Digital mammography. Left breast, MLO projection. 49 y/o patient.
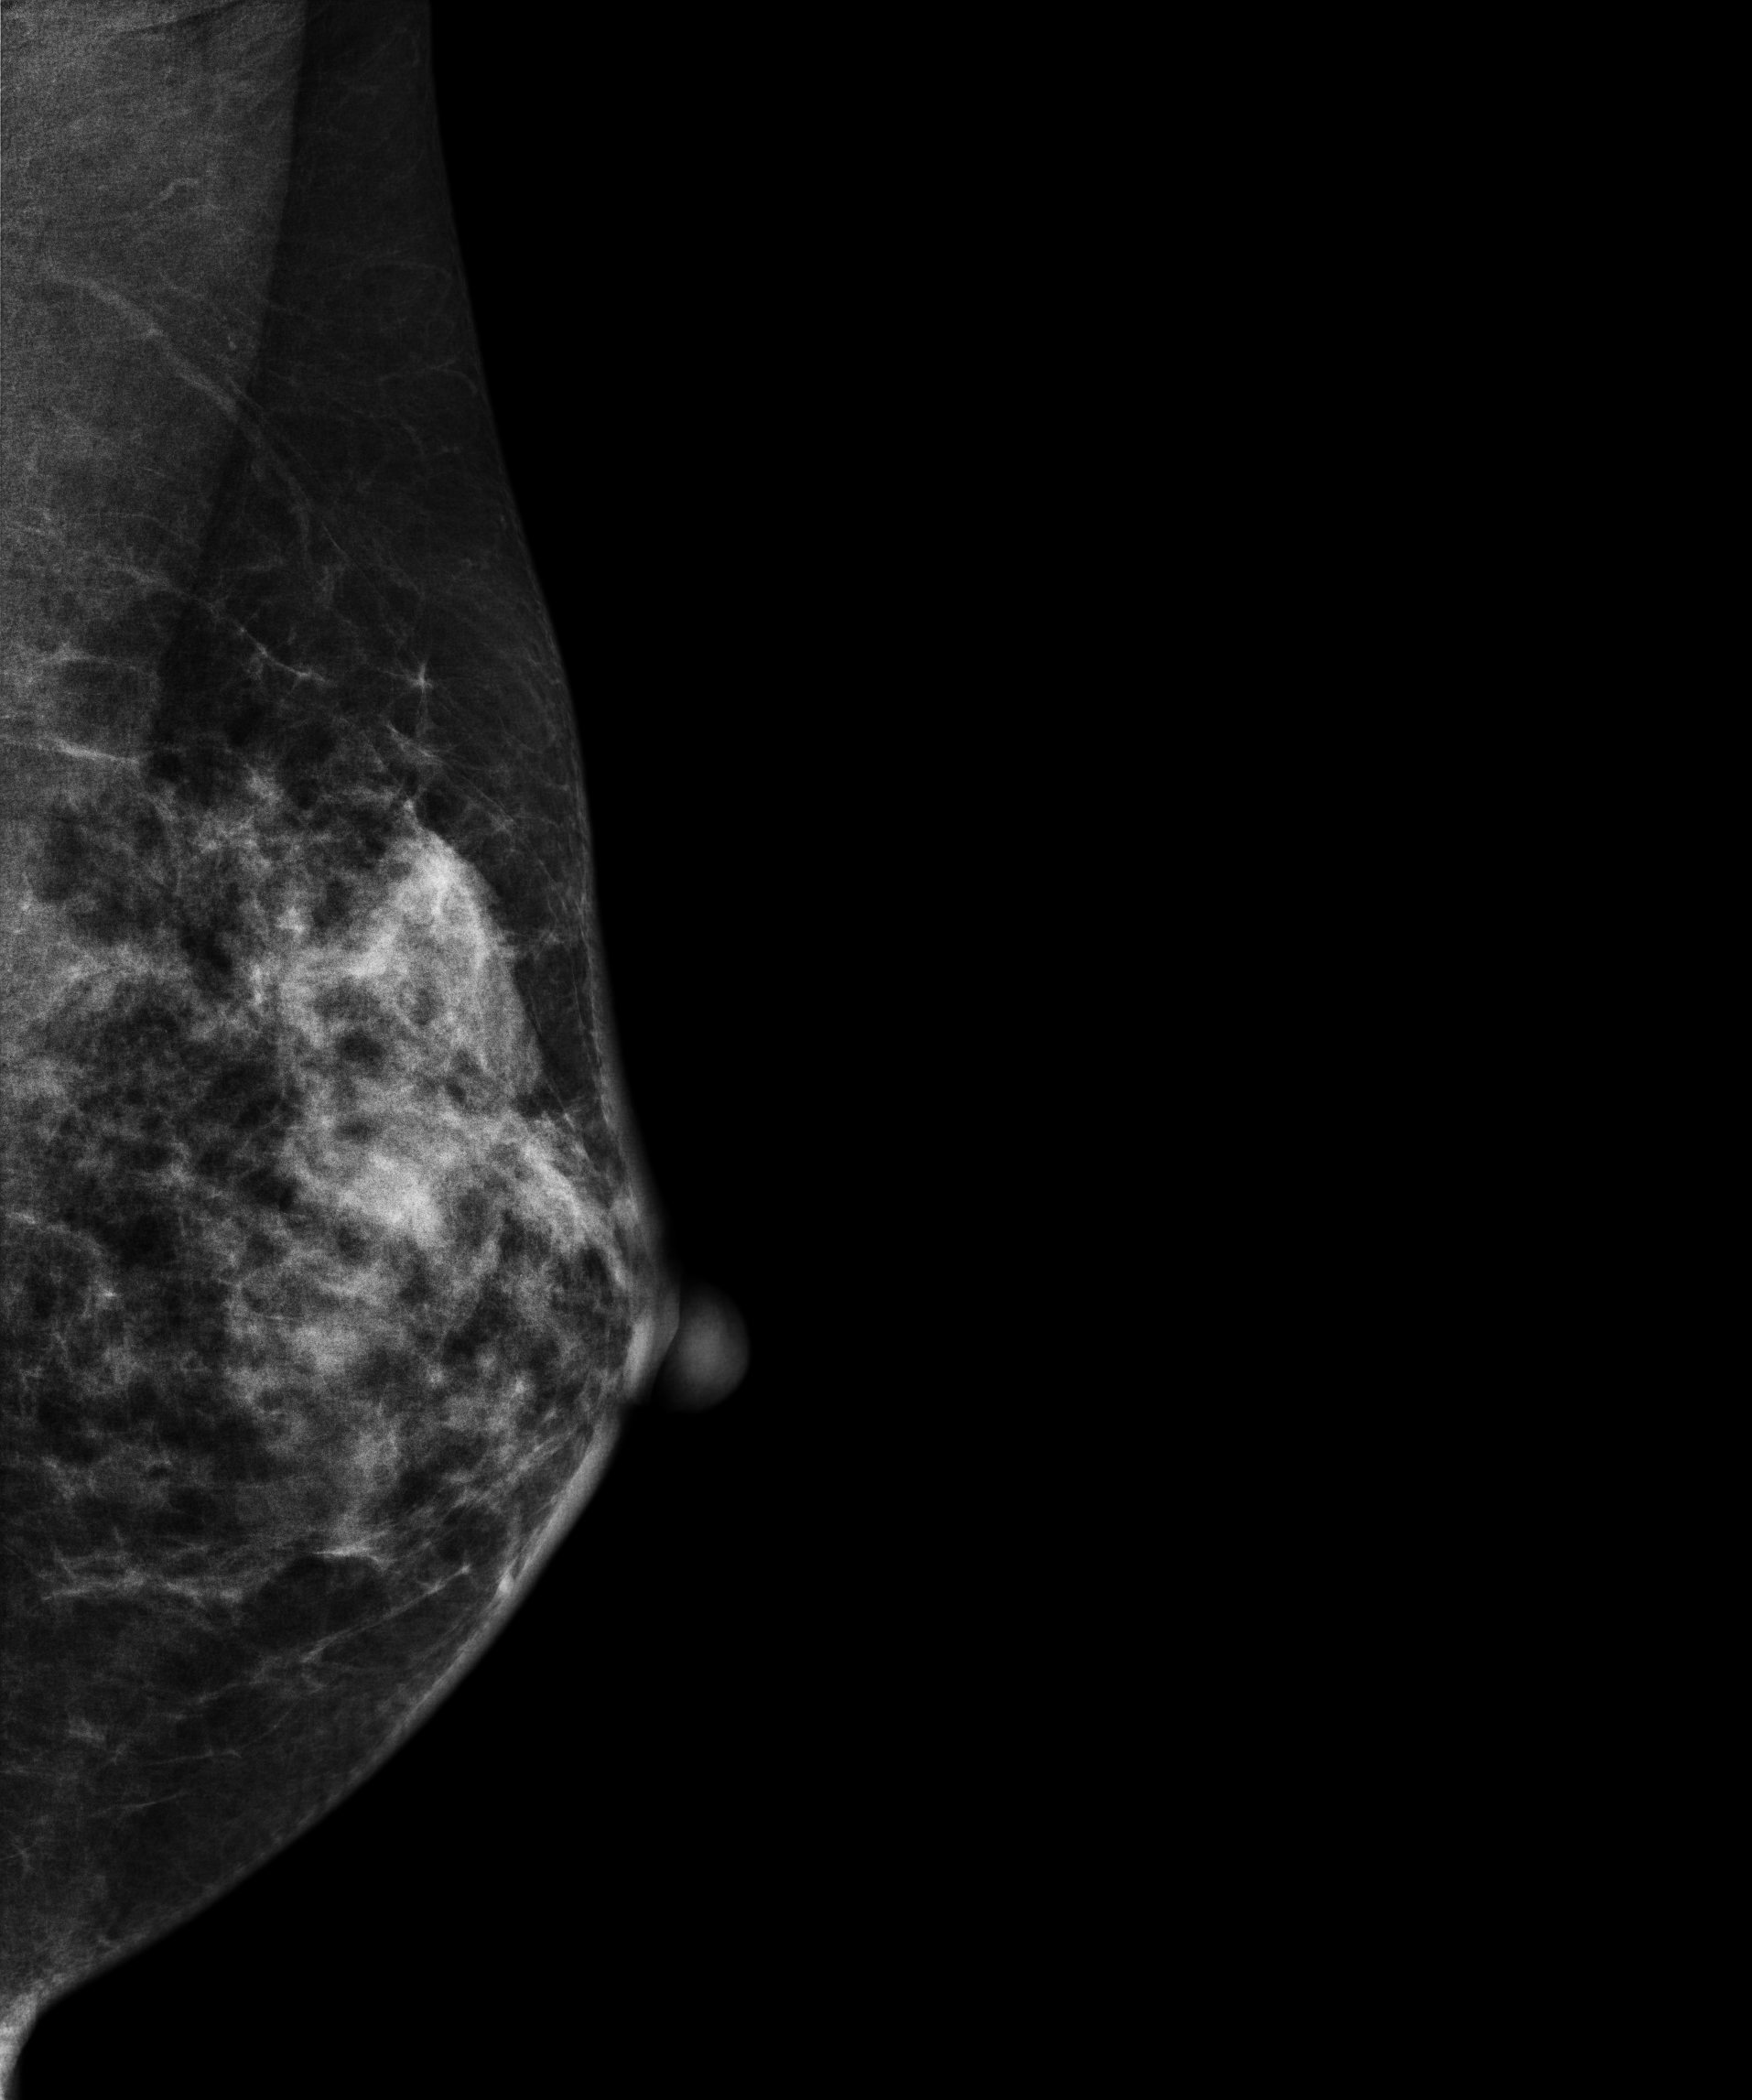
This breast has a mass, biopsy-proven malignant.